Mammogram, left breast, cranio-caudal view. 28 y/o patient.
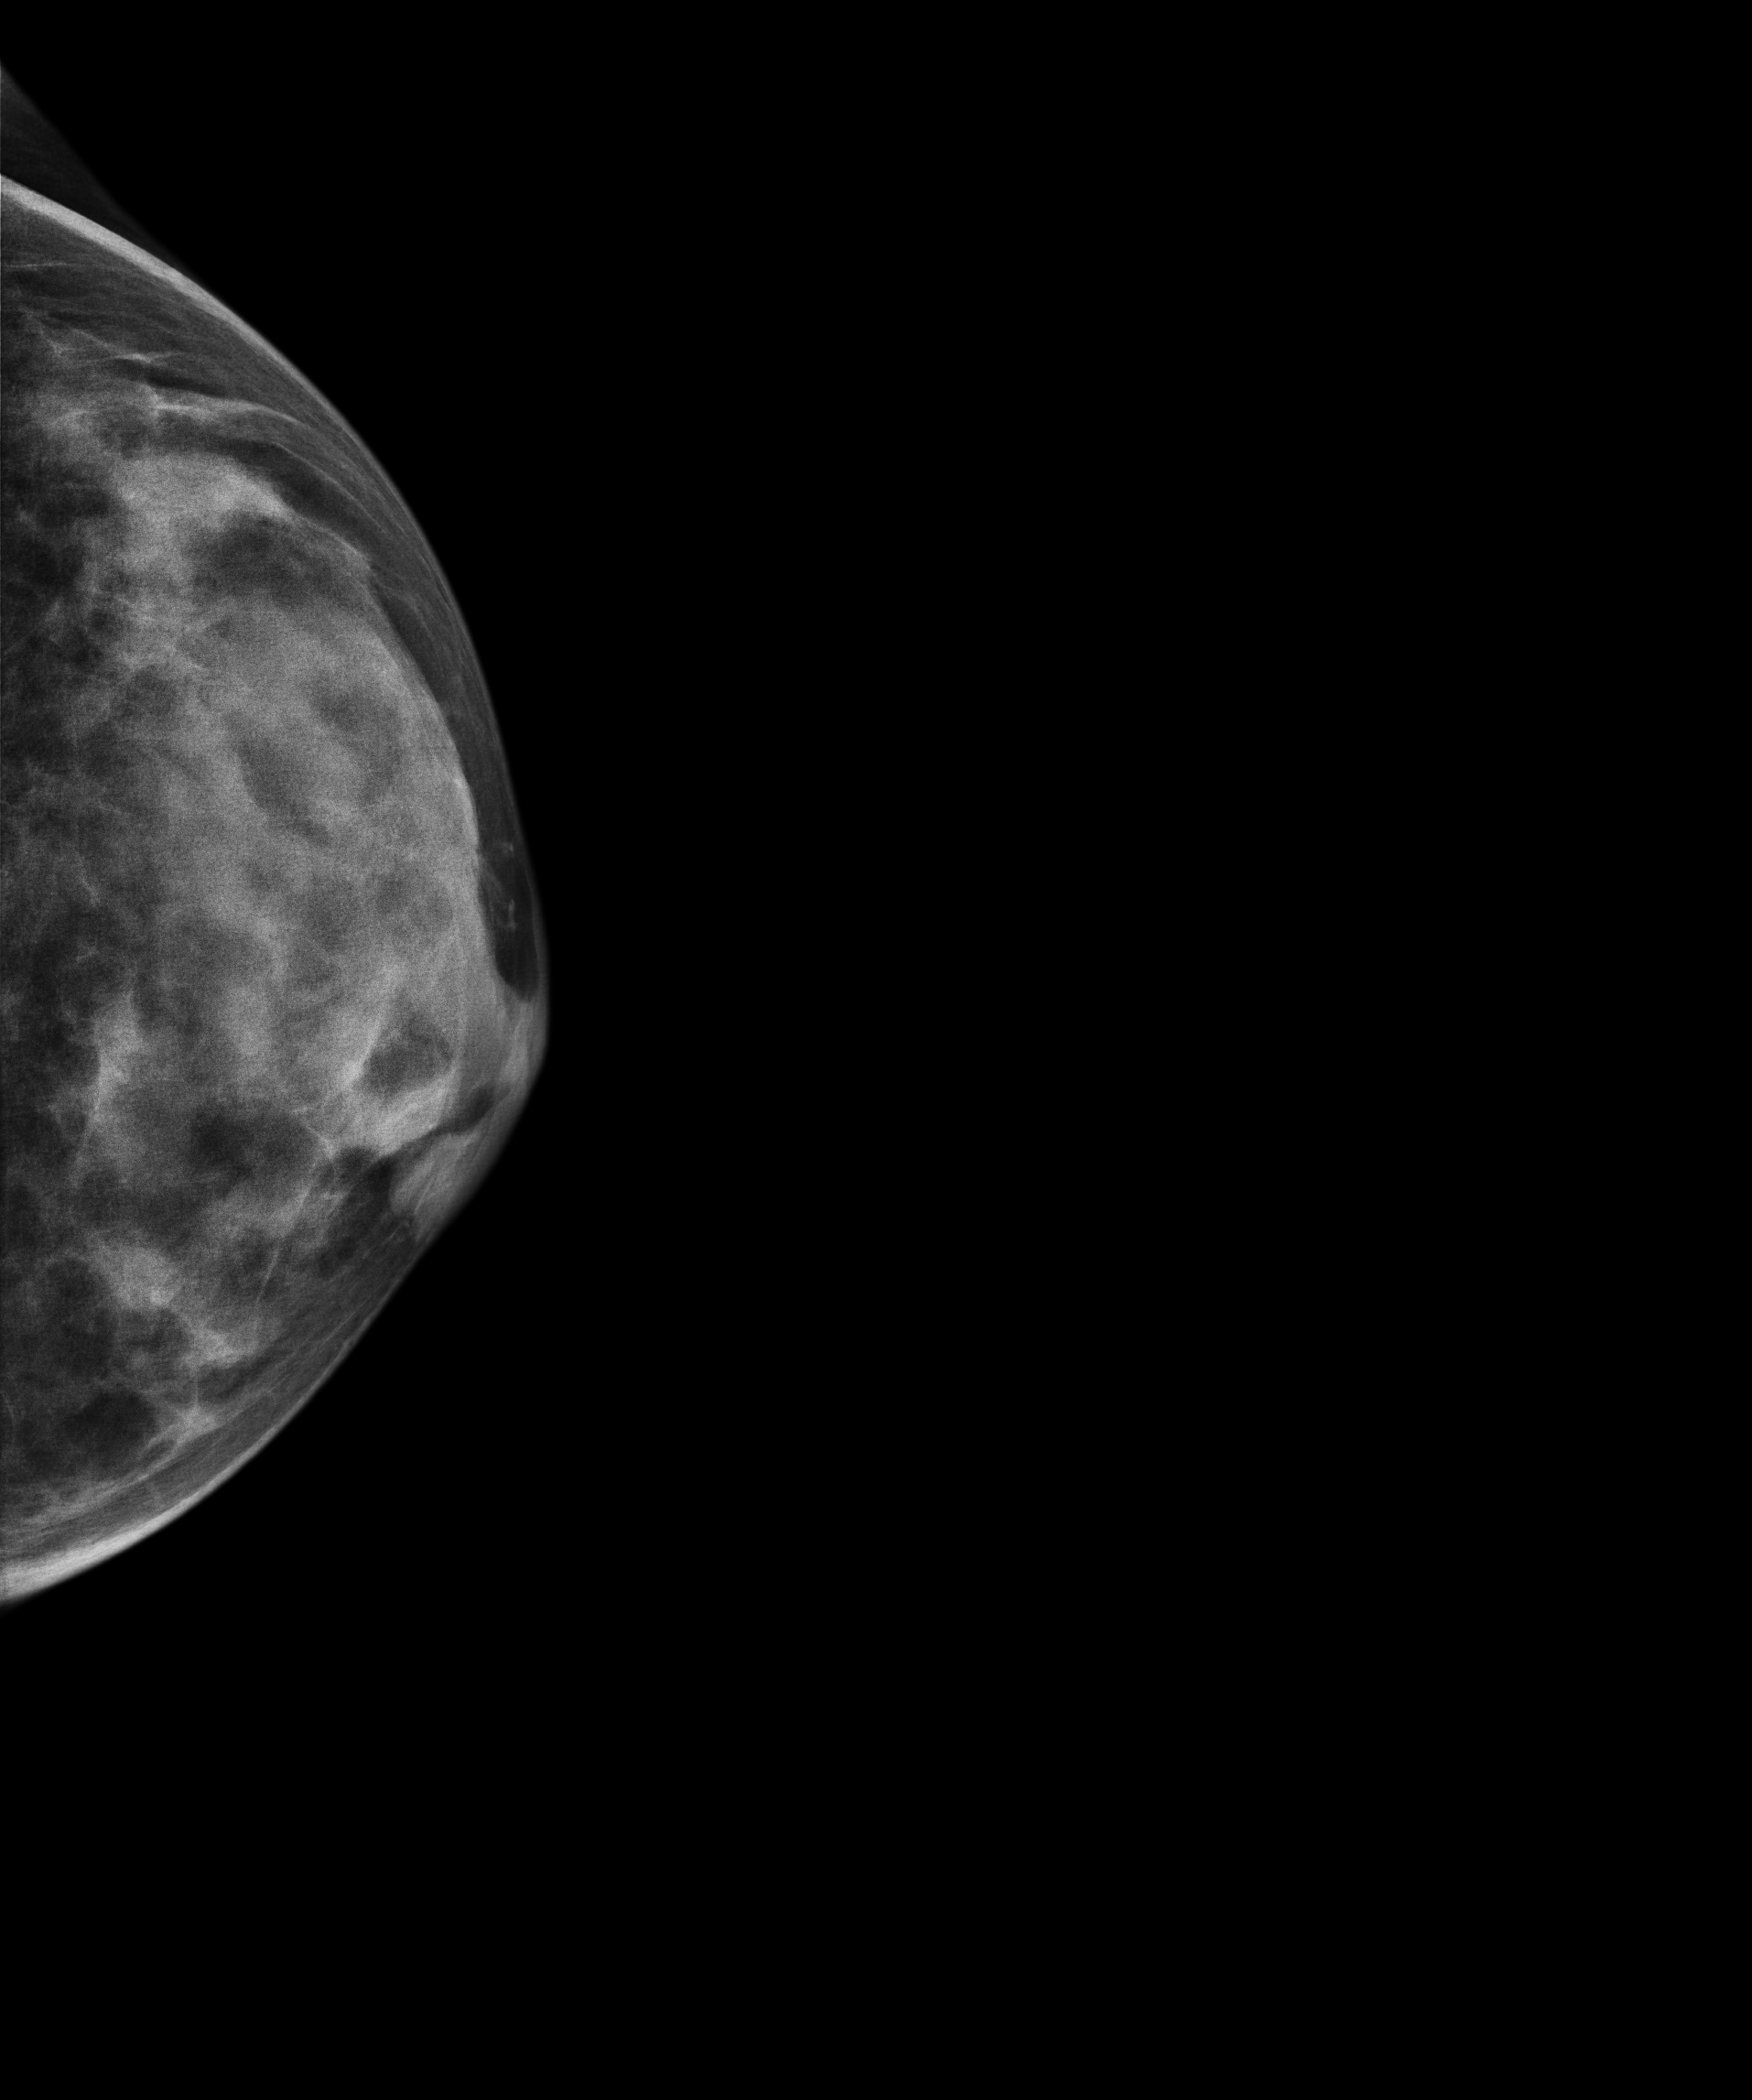
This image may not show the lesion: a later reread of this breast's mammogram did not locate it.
This breast has a mass, pathology-confirmed benign.